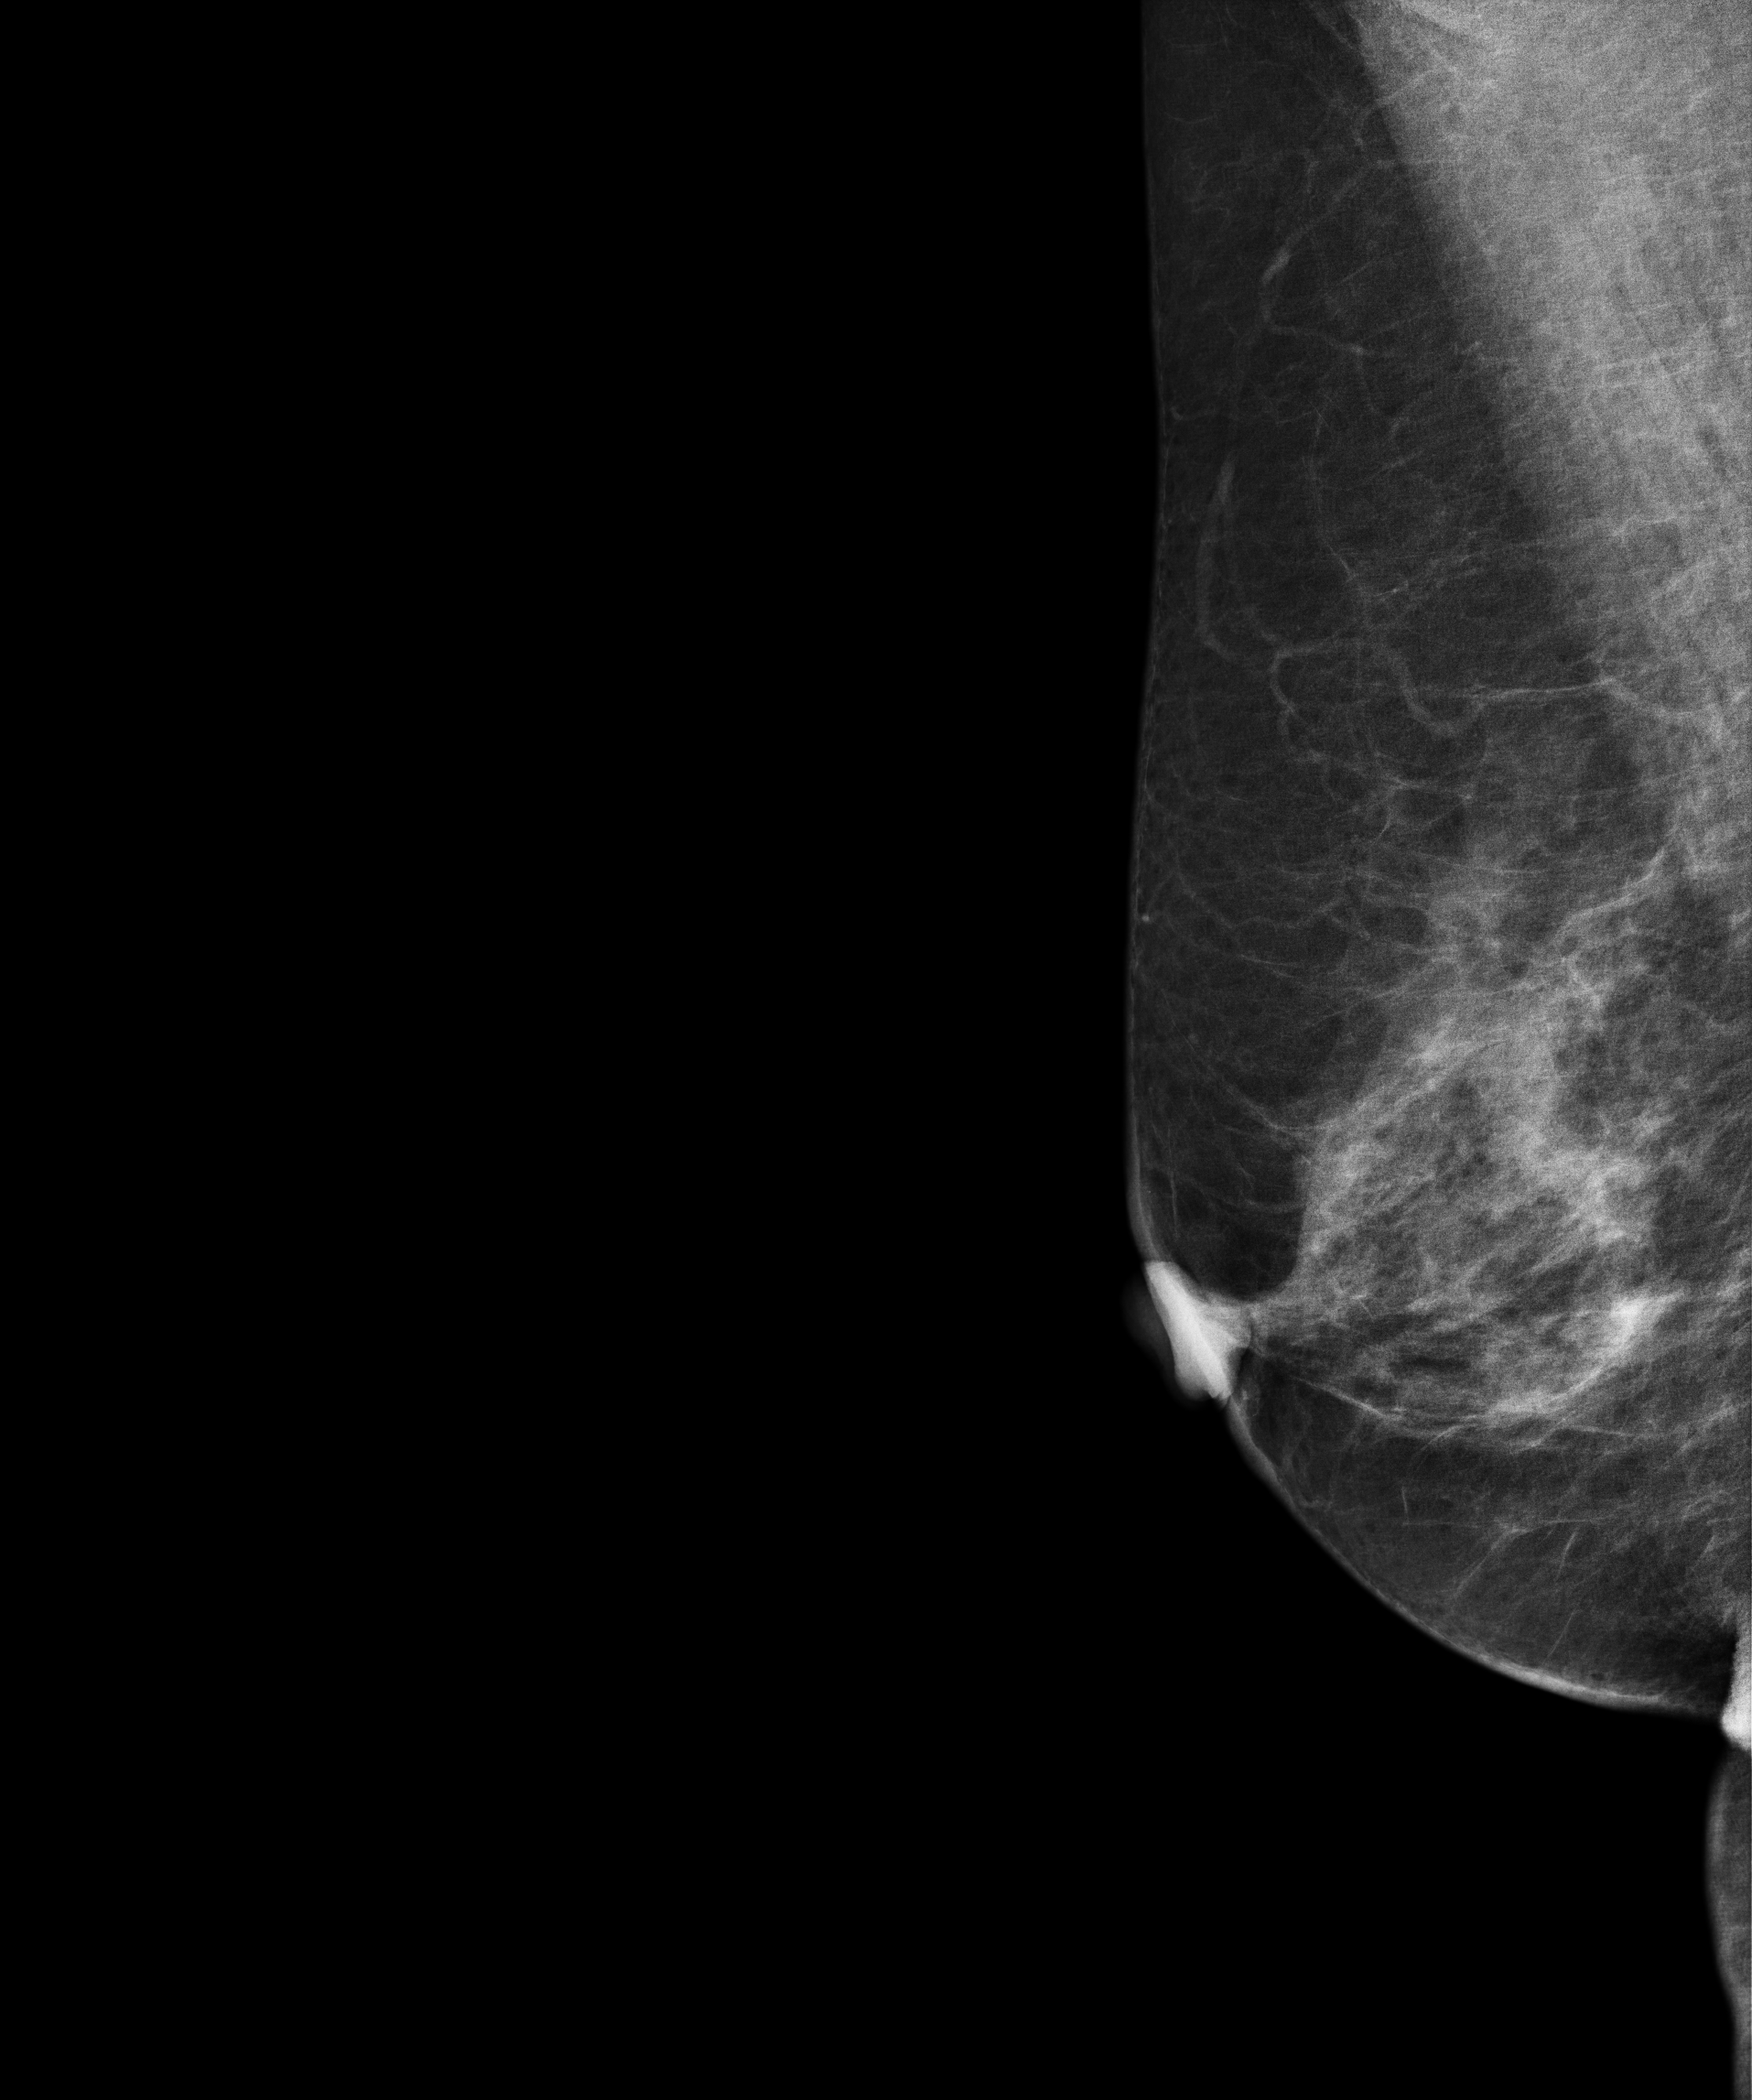
Right-breast mammogram, medio-lateral oblique. Patient age 57.
Contralateral breast — no documented abnormality on this side.